Mammogram, left breast, cranio-caudal view. Patient age 44.
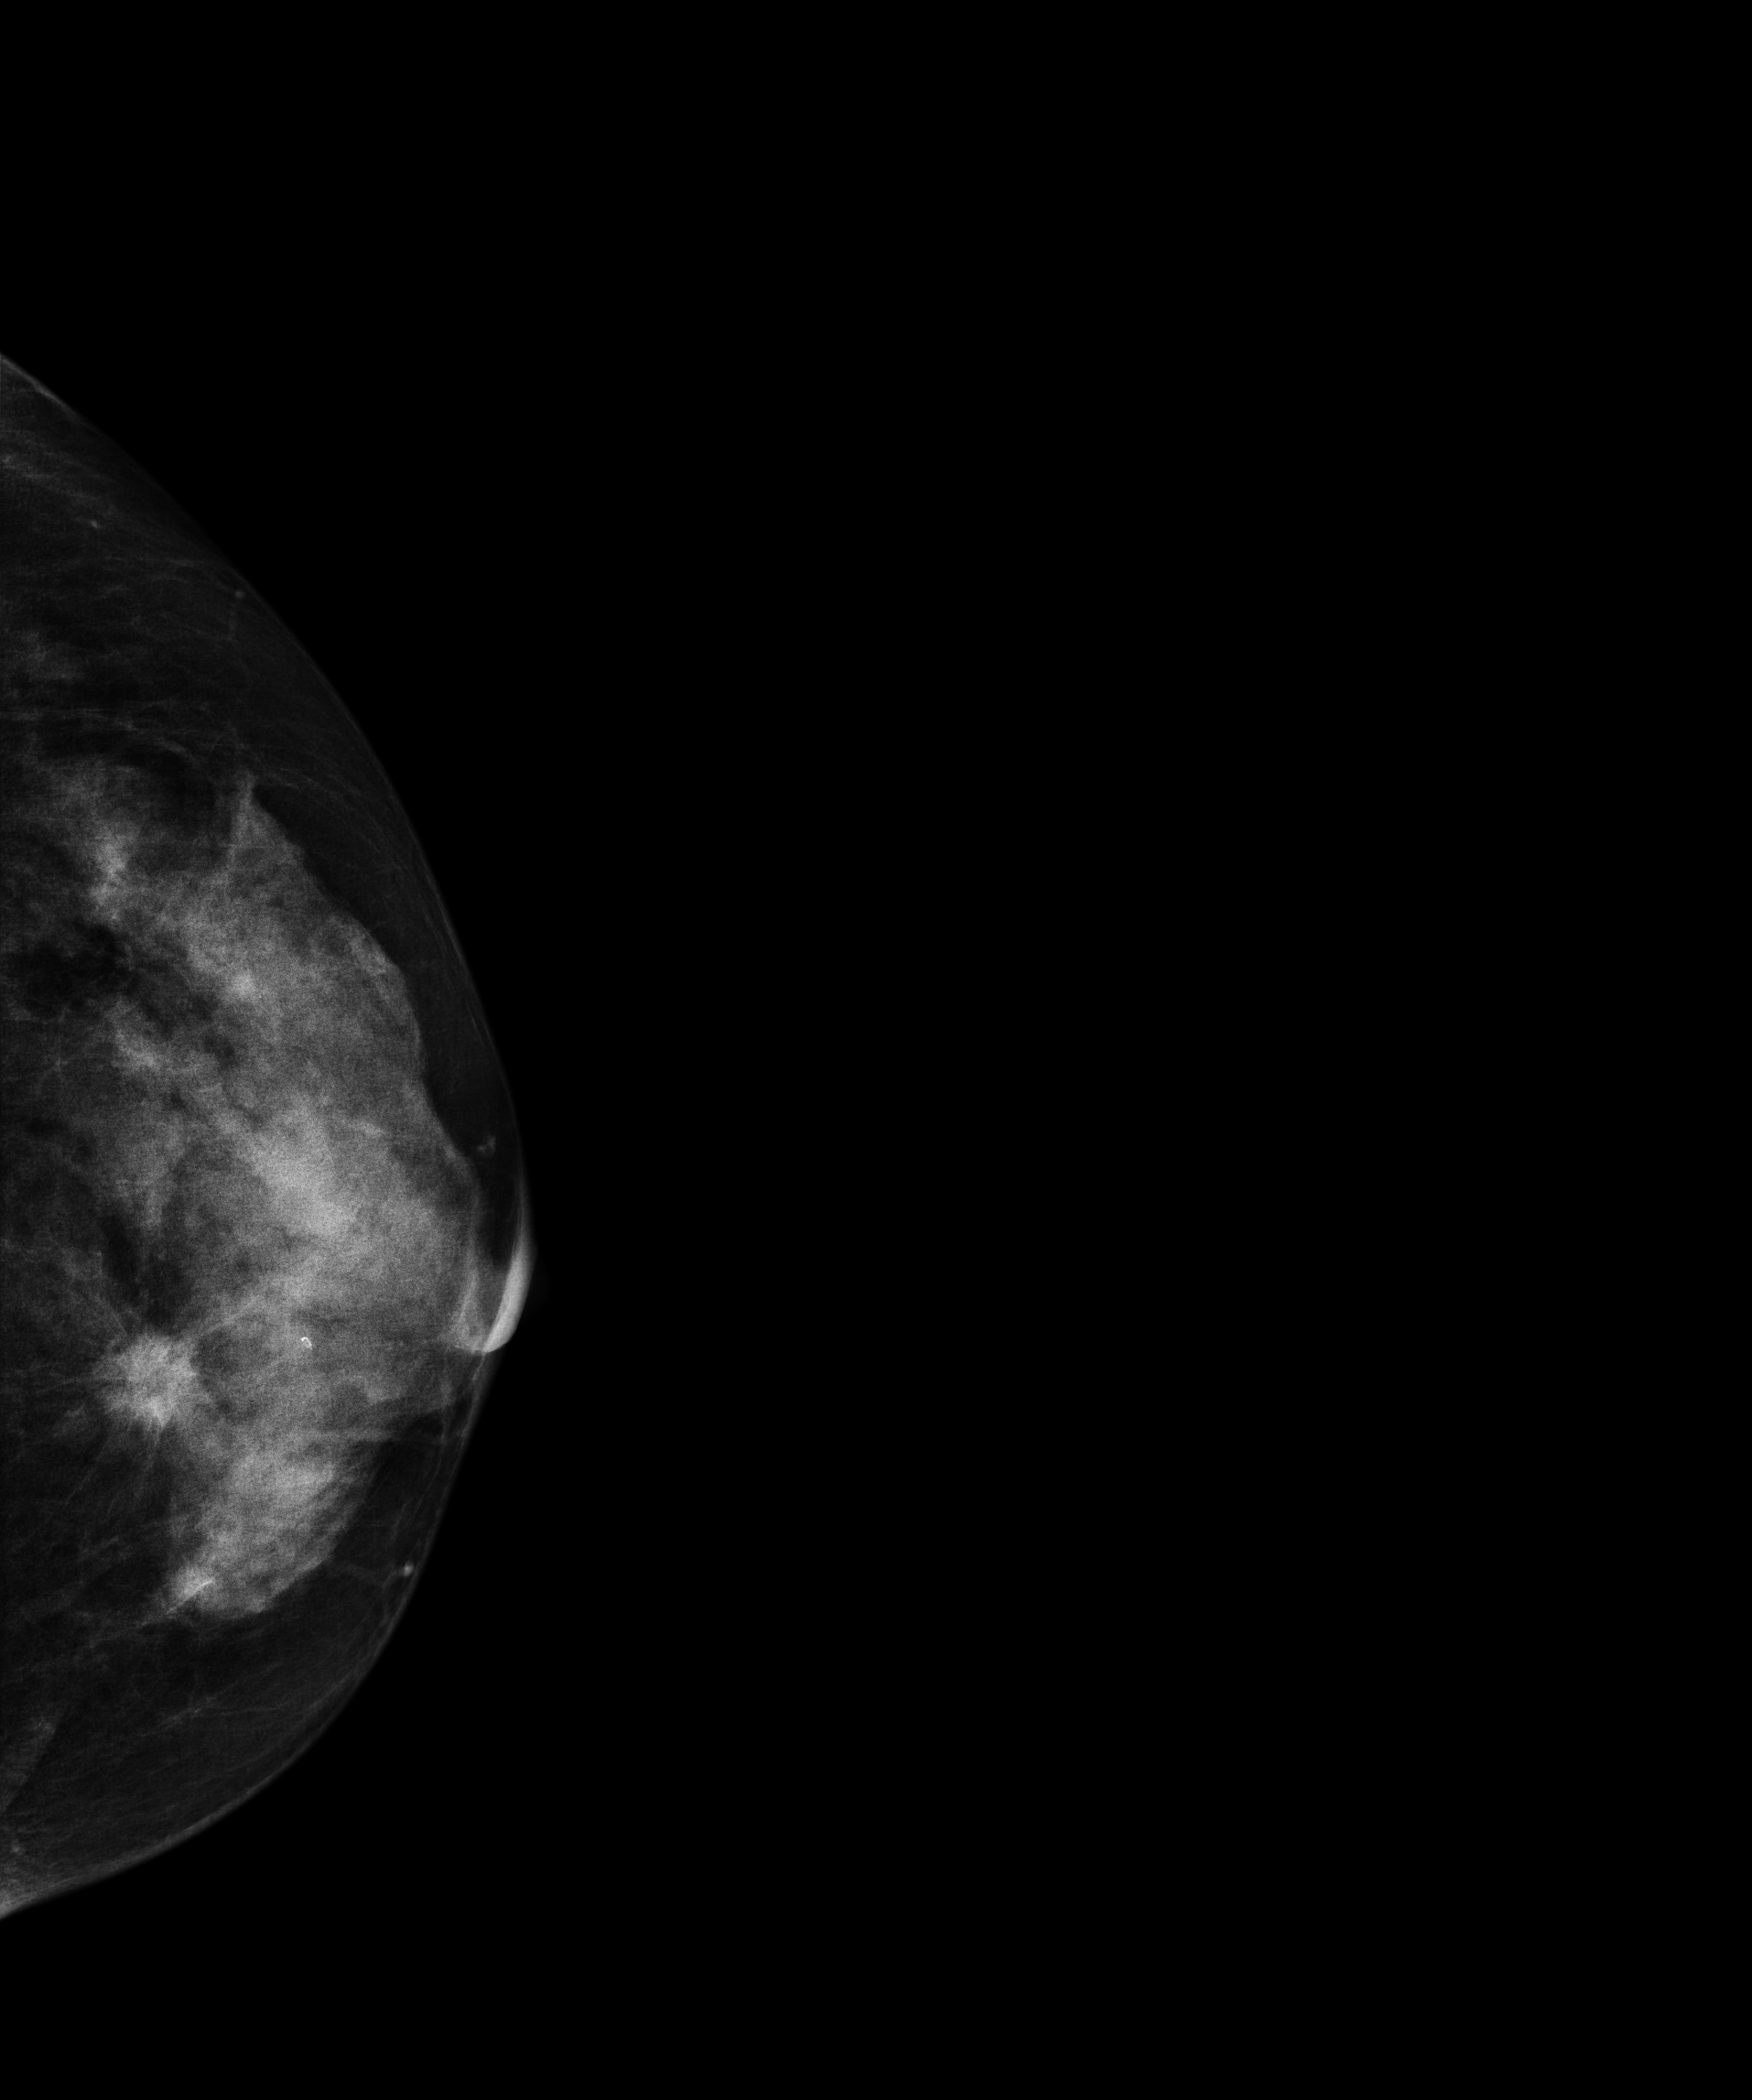
This breast has a mass, histologically confirmed malignant. Molecular subtype: luminal A.